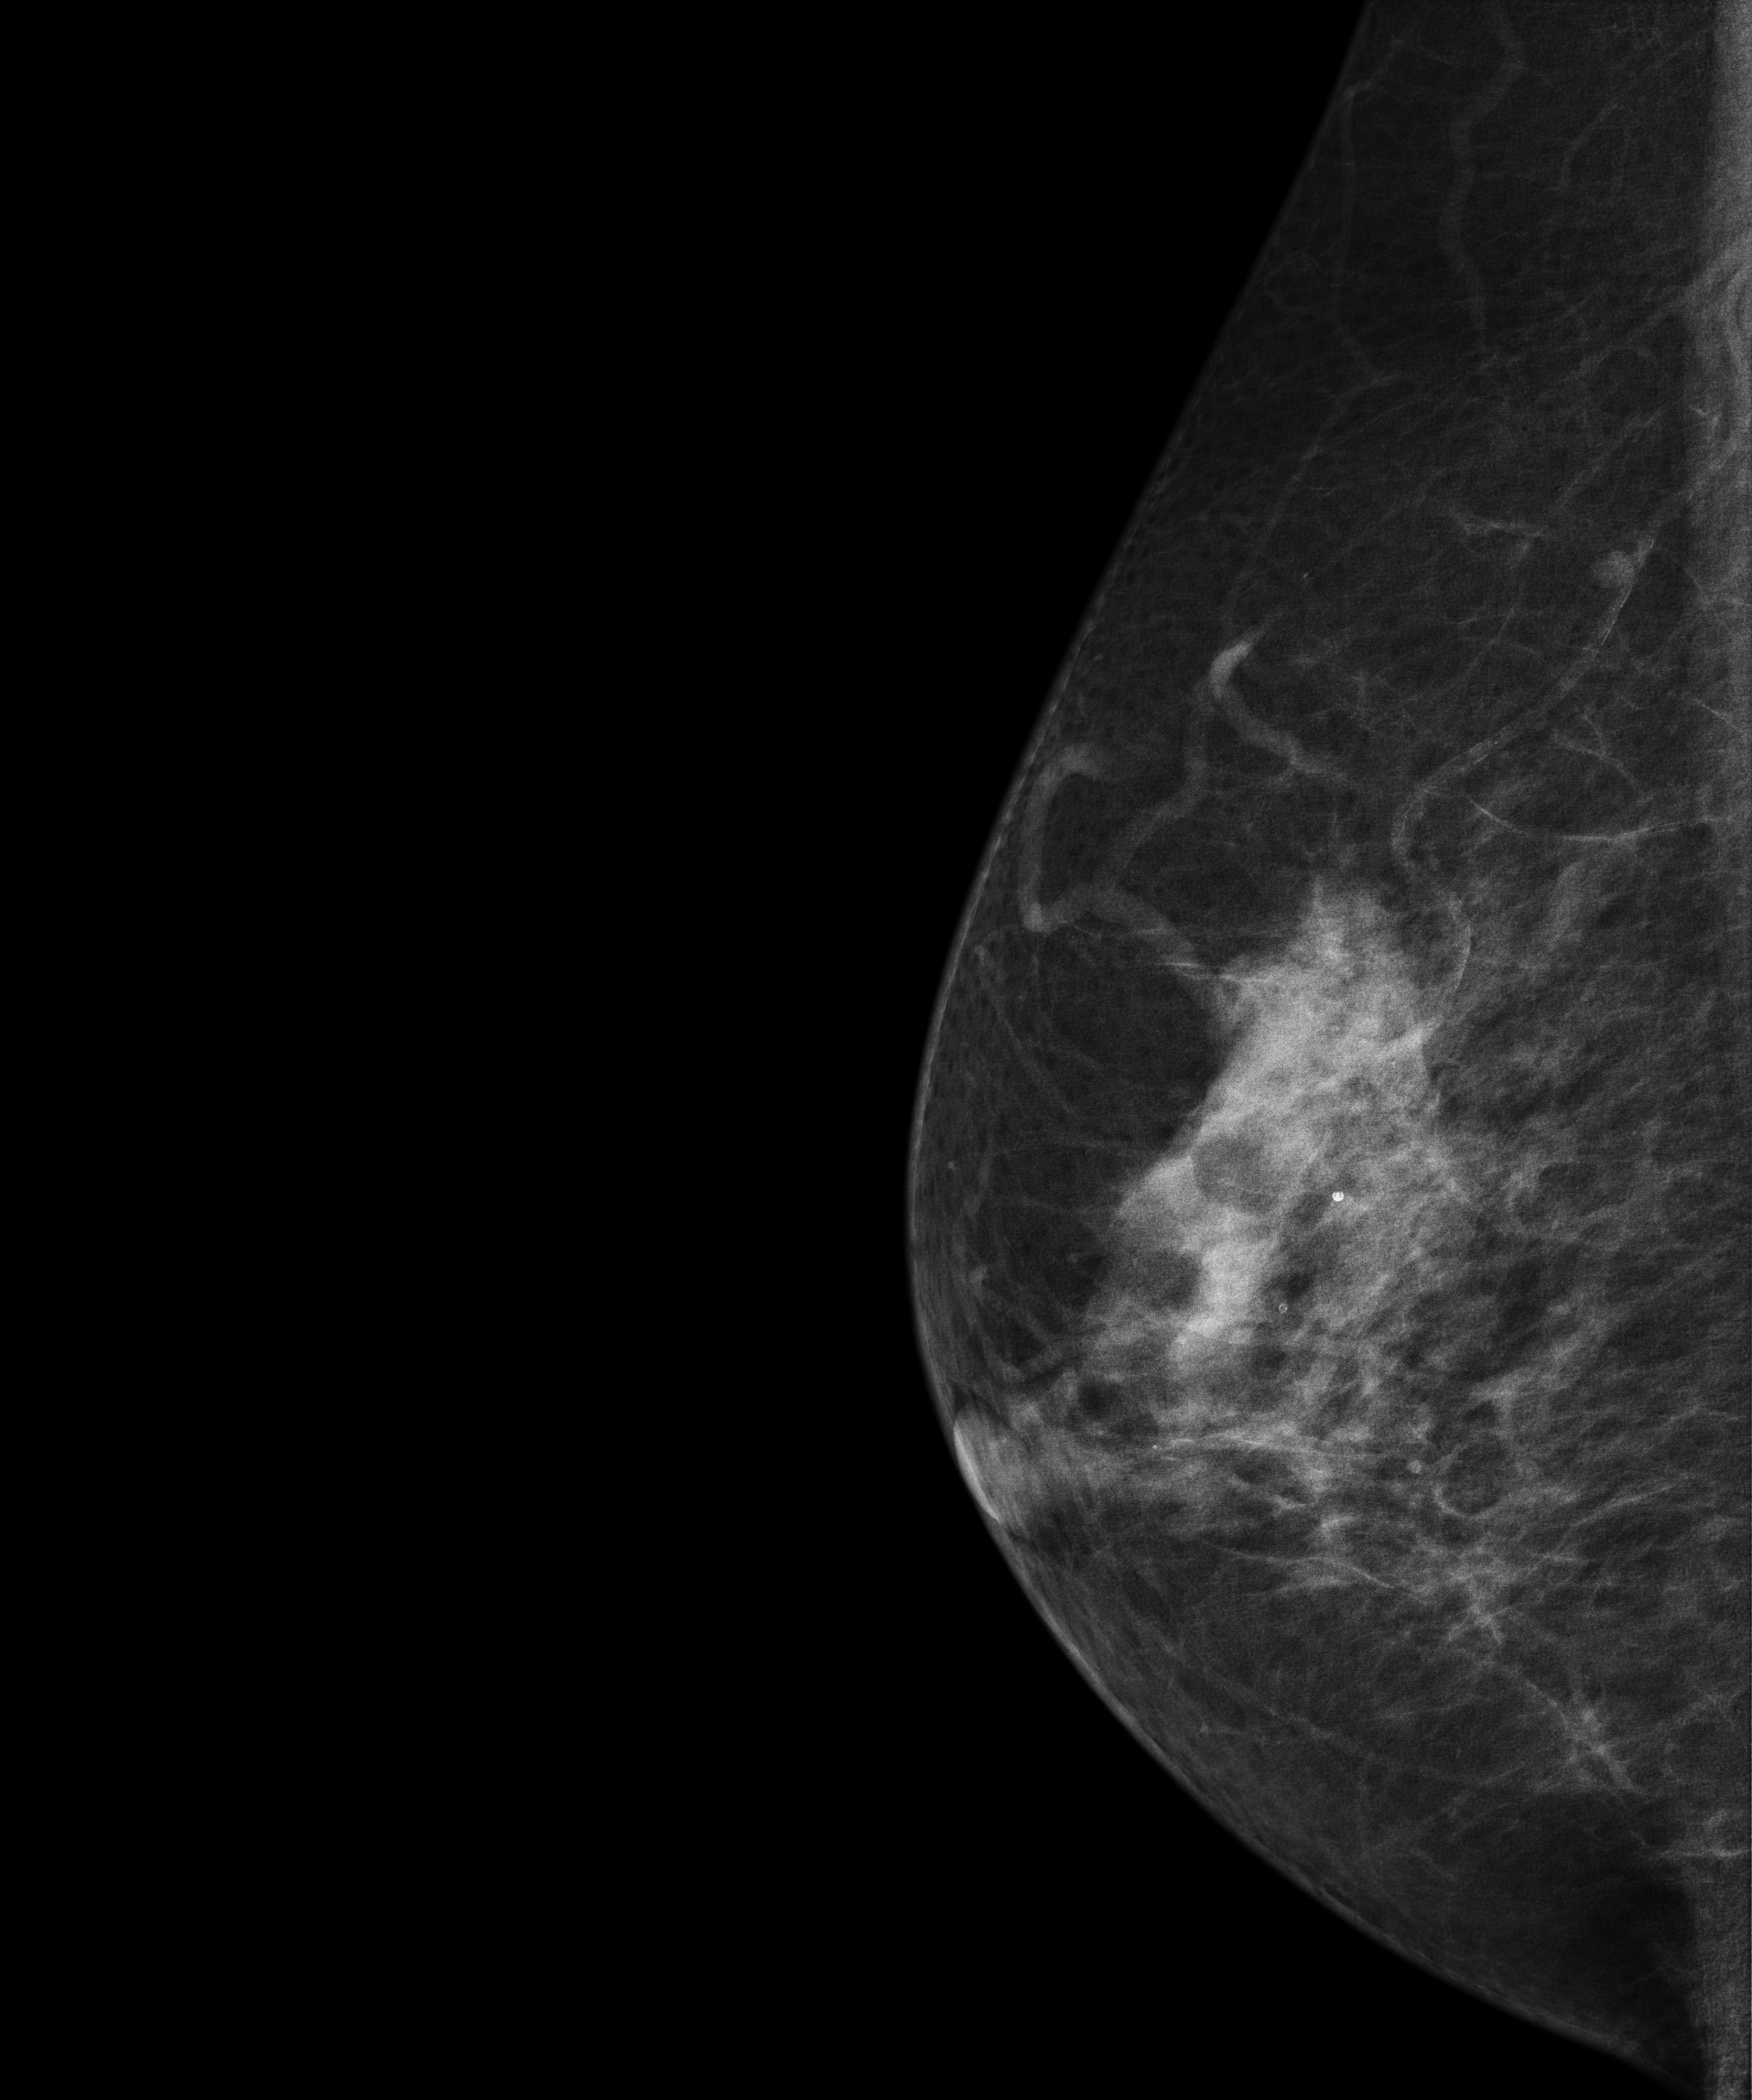
Right-breast mammogram, MLO. 63-year-old patient.
Contralateral breast — no documented abnormality on this side.